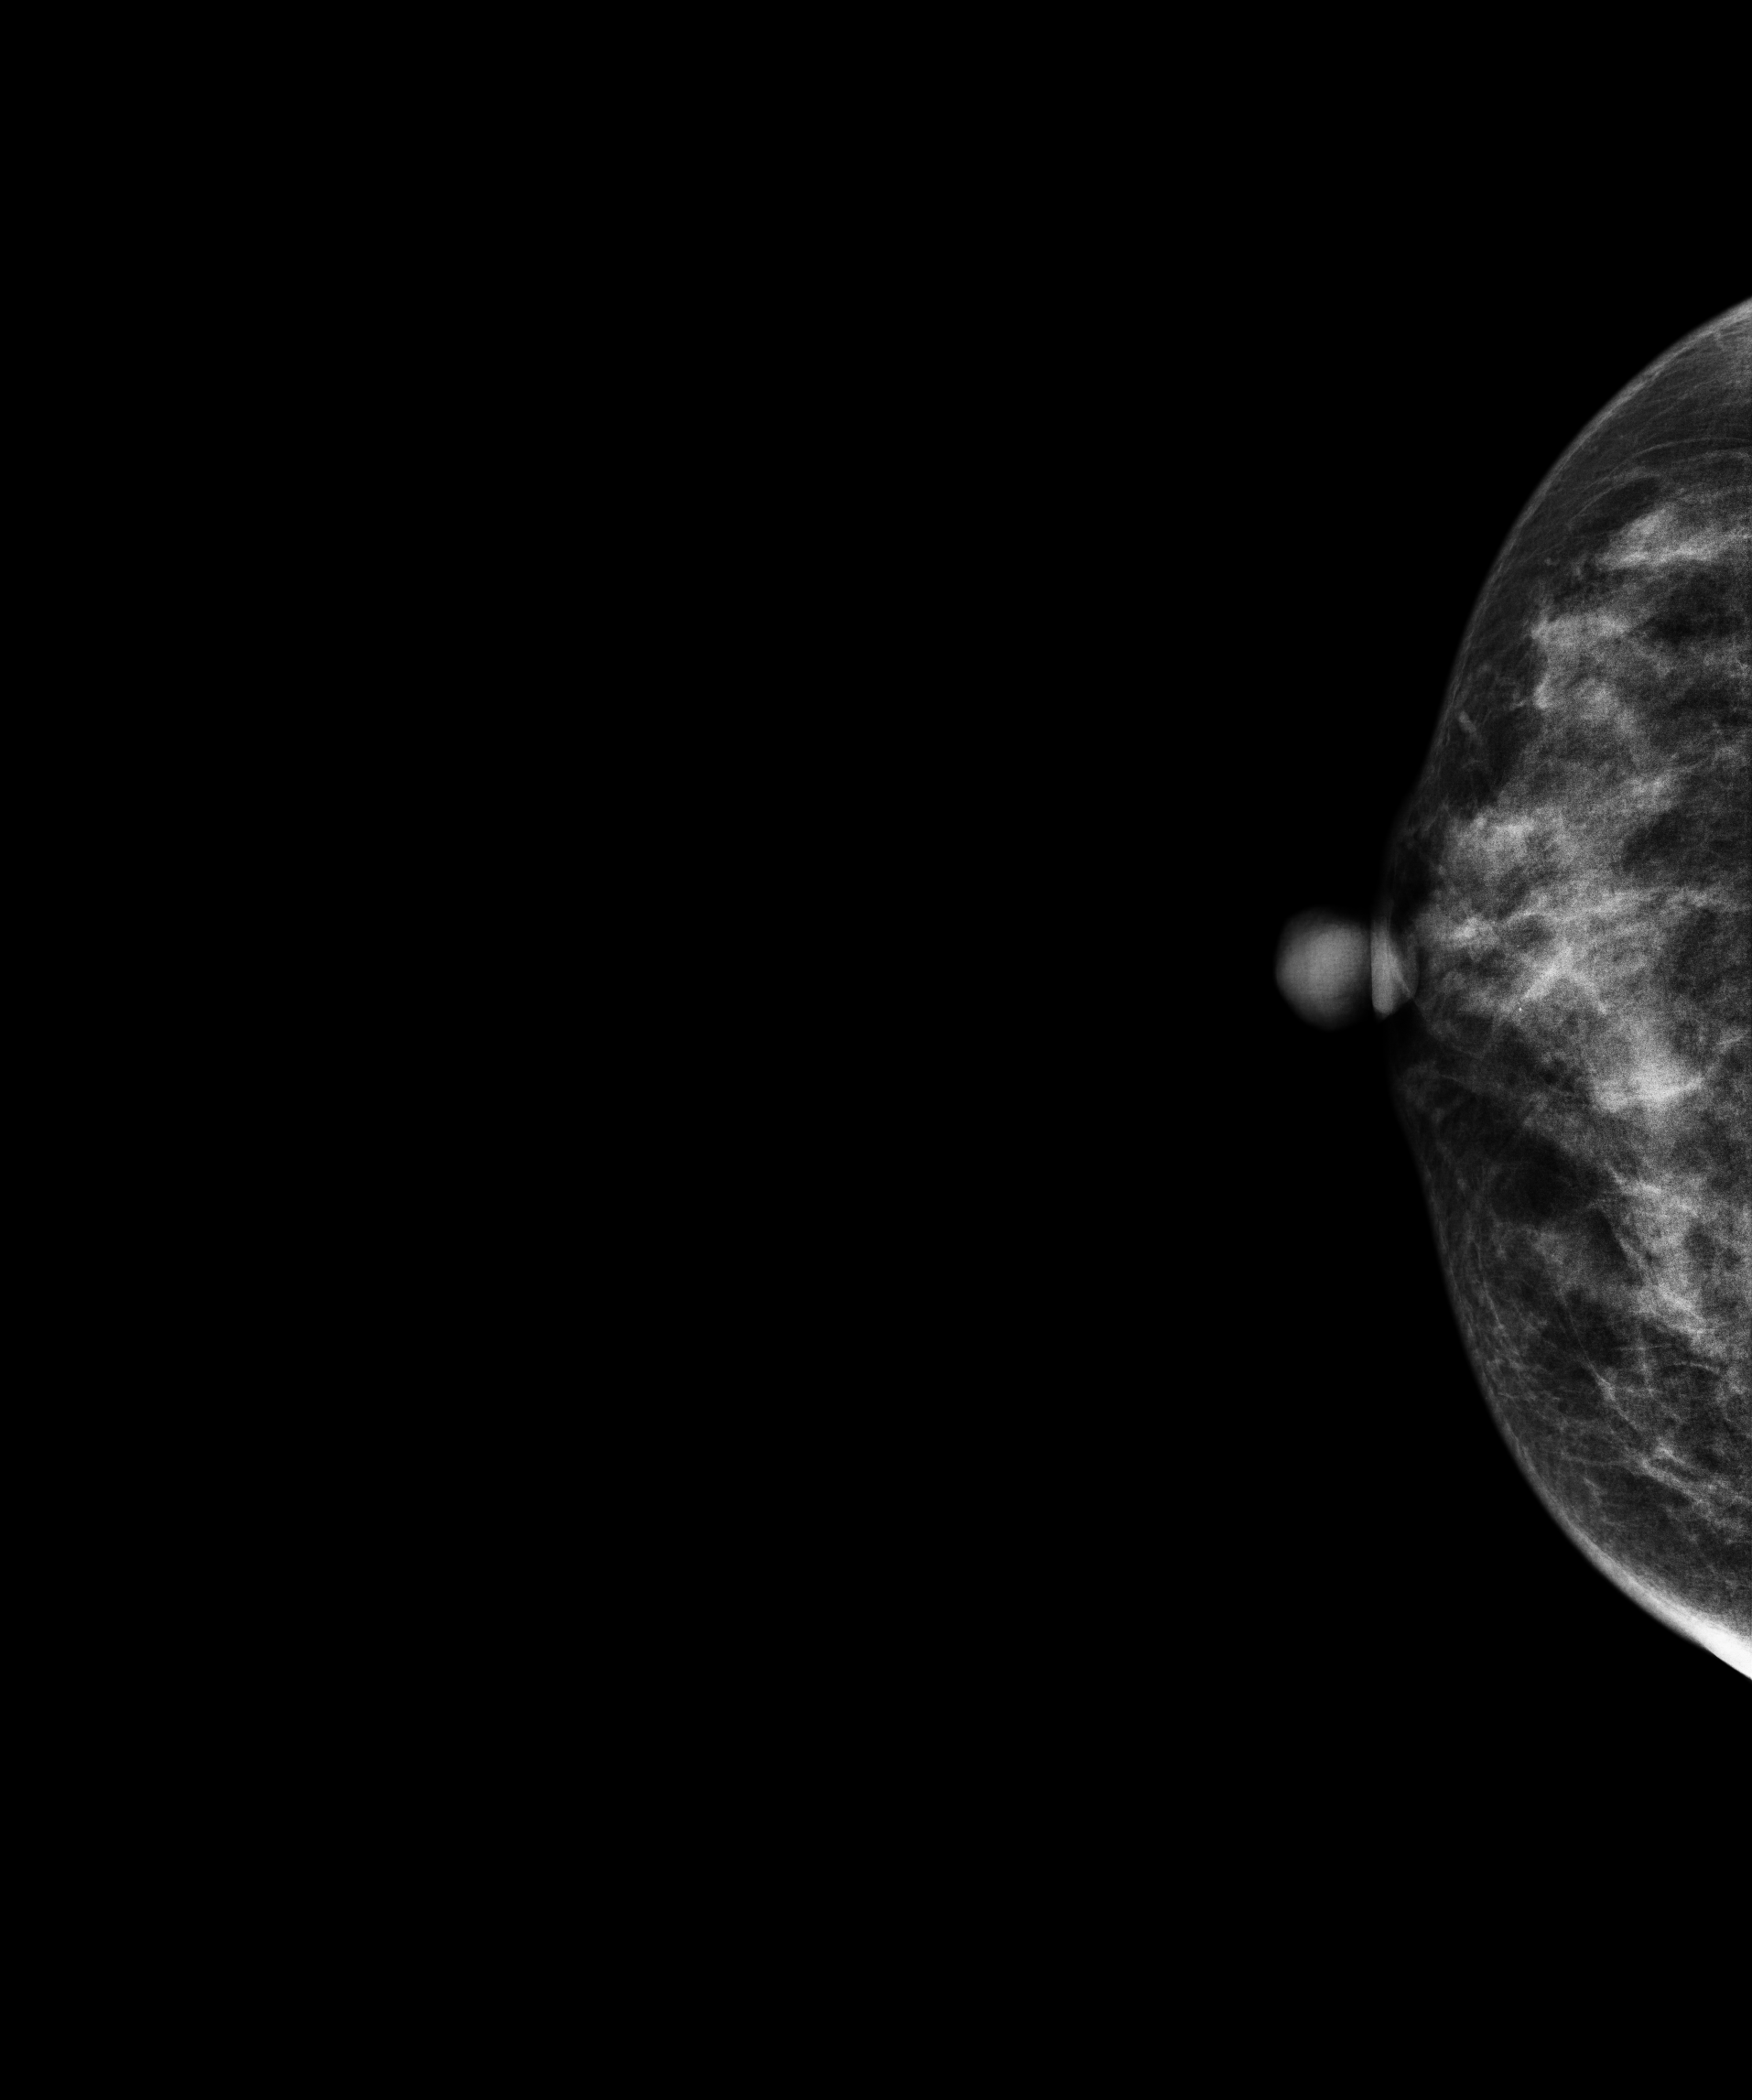
Right-breast mammogram, cranio-caudal. Patient age 44.
This breast has a mass, biopsy-proven malignant.